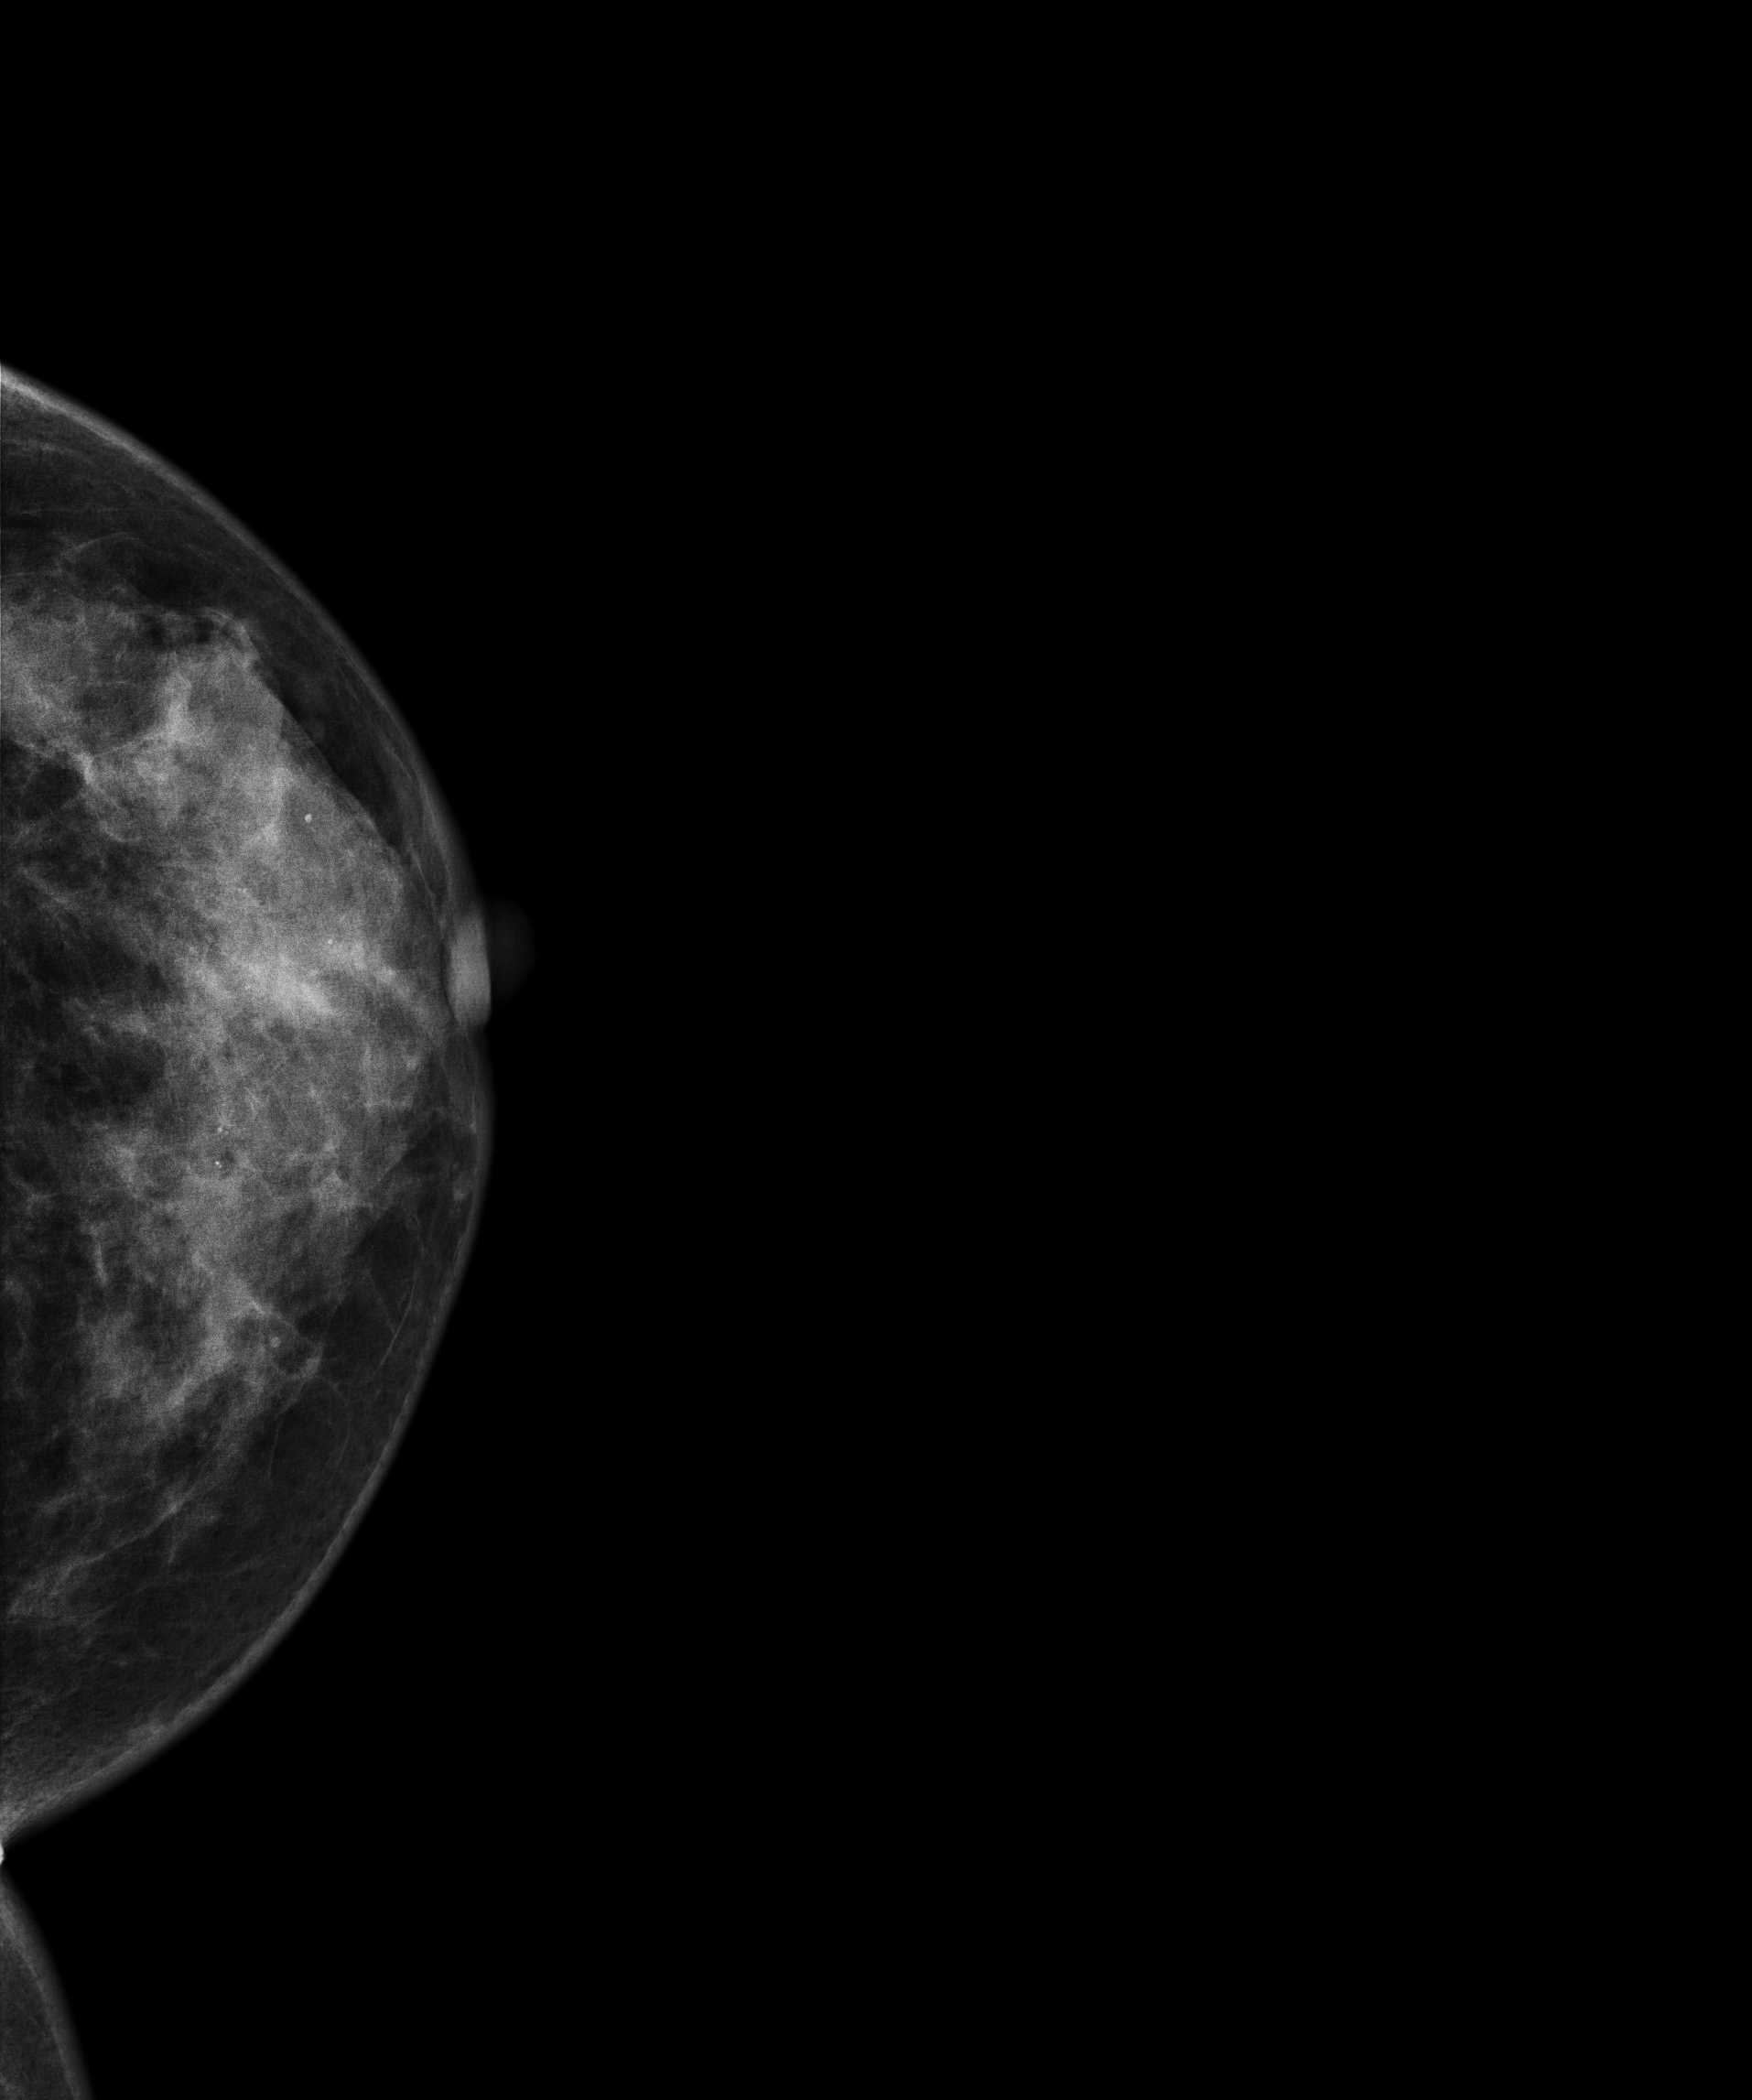
Left-breast mammogram, cranio-caudal. 49 y/o patient.
This breast has a mass and calcifications, histologically confirmed malignant. Molecular subtype: luminal A.